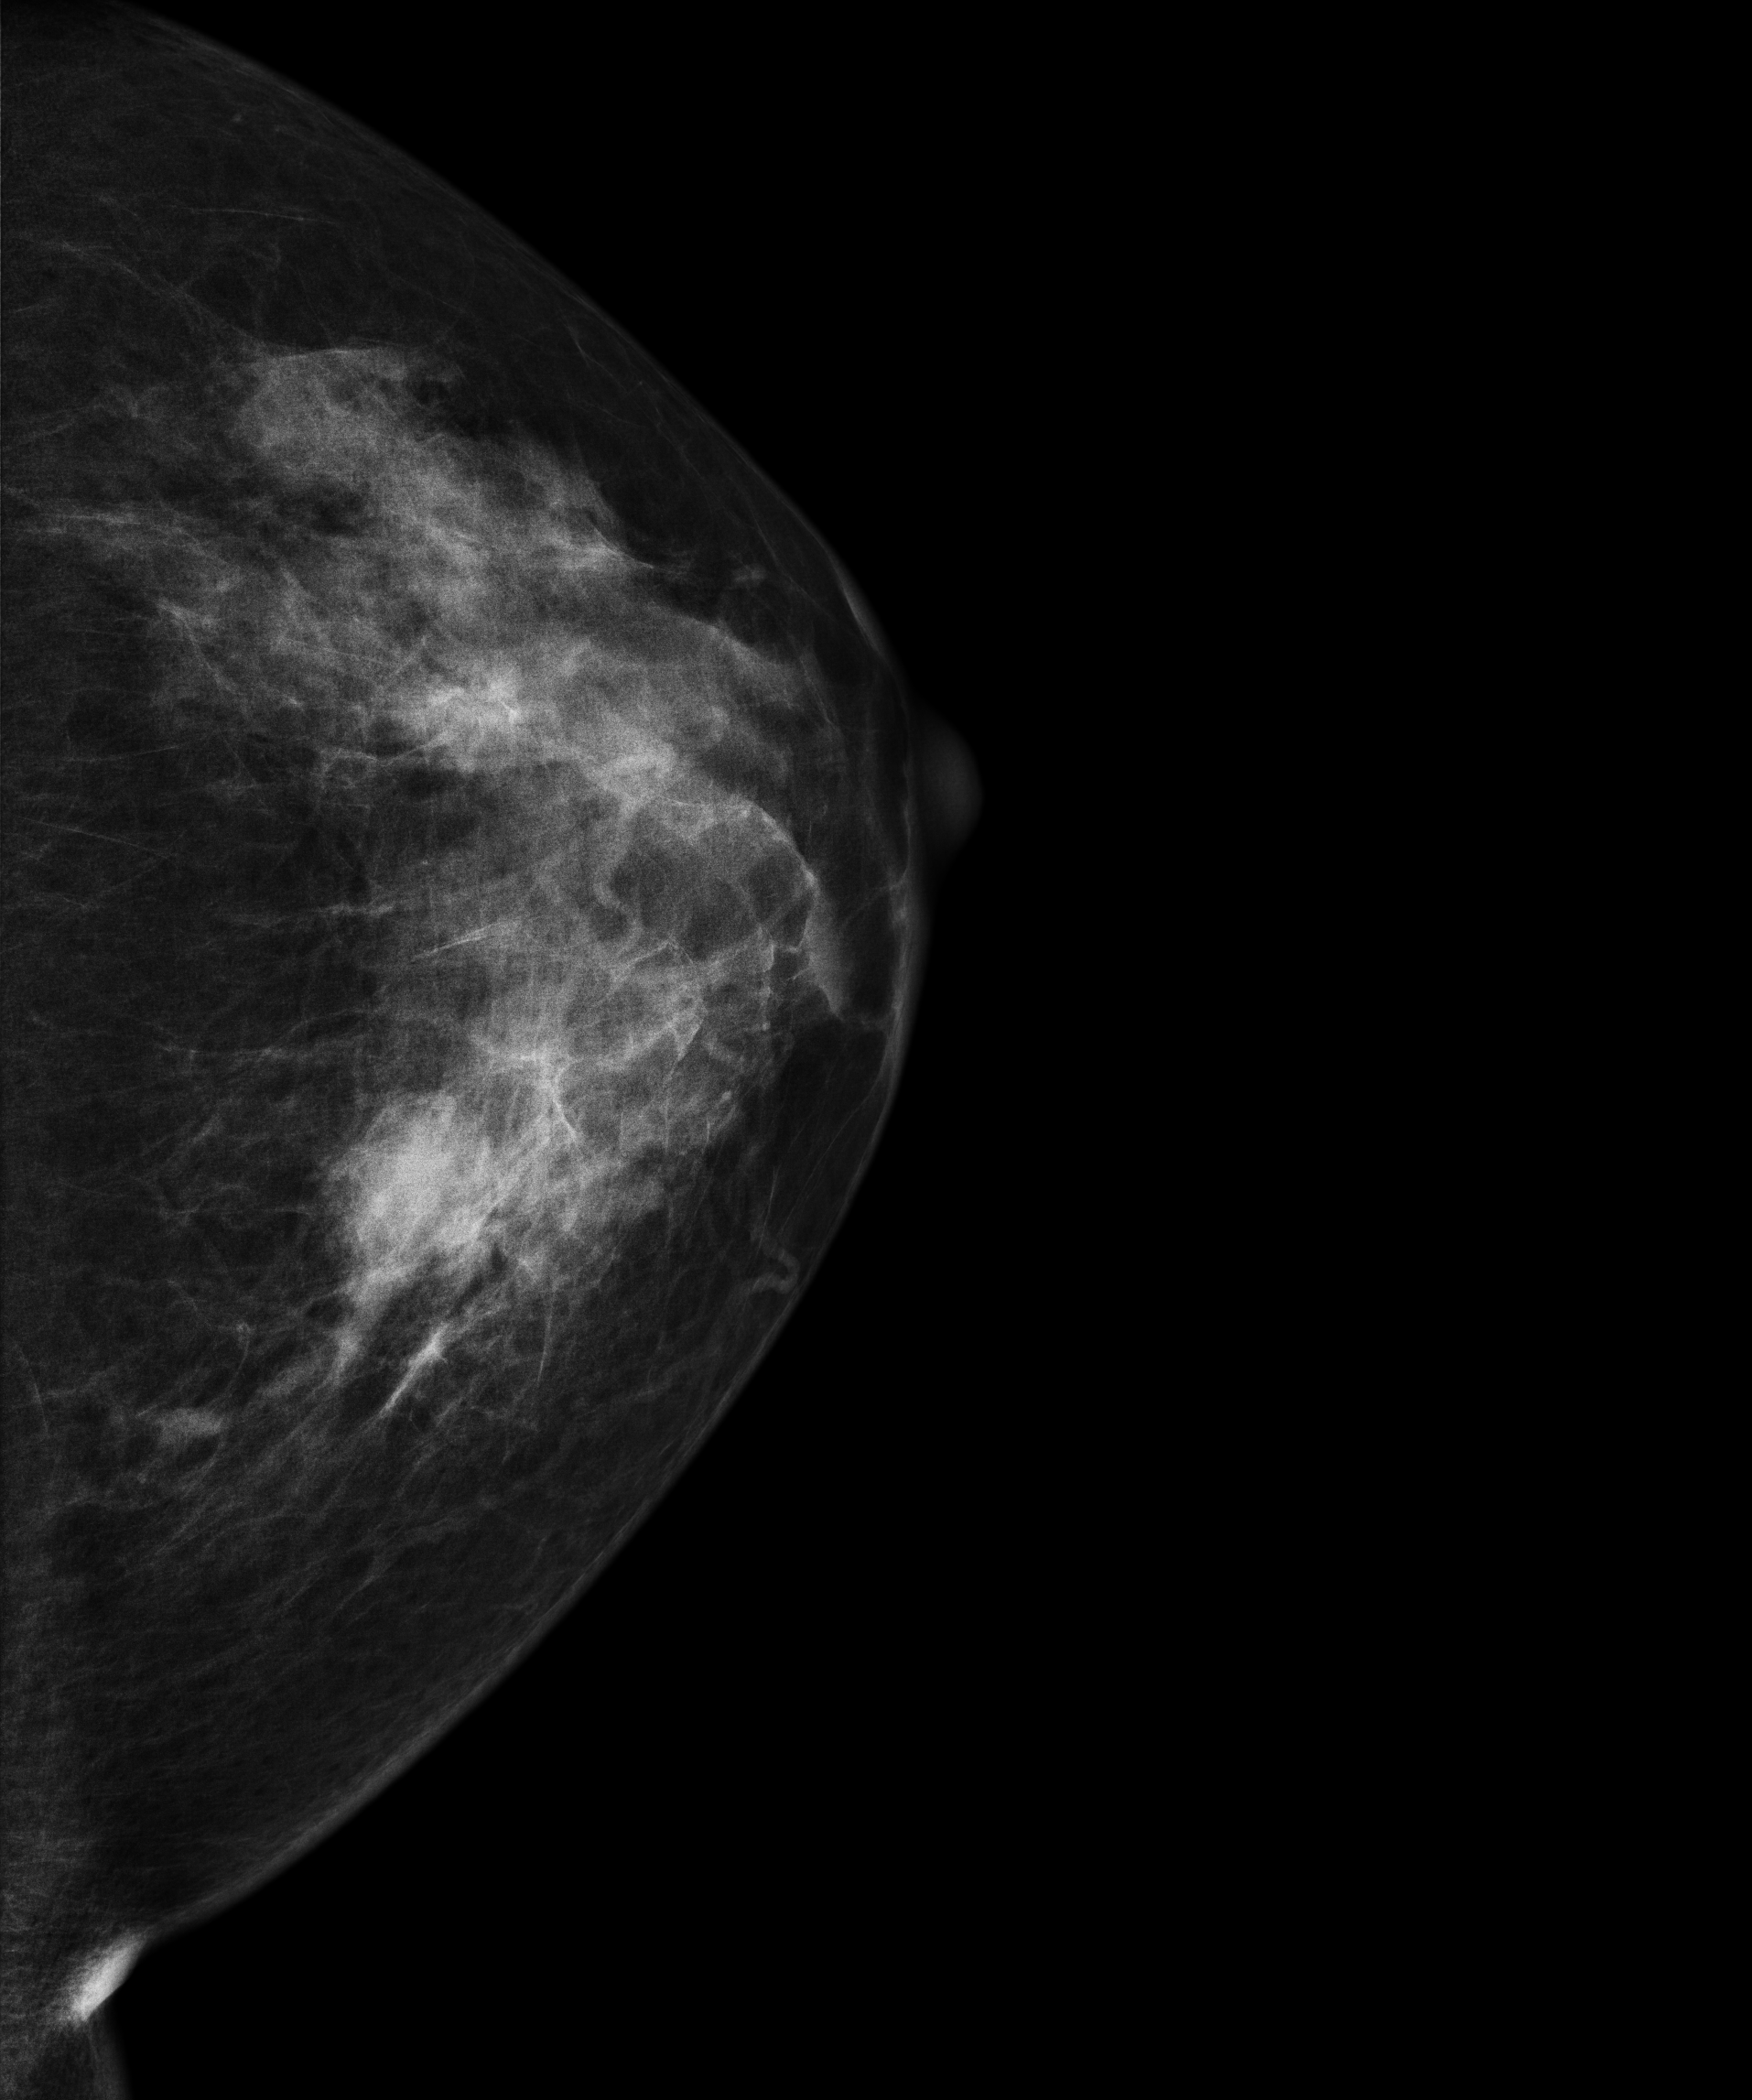
Digital mammography. Left breast, CC projection. 64 y/o patient.
This breast has a mass, pathology-confirmed malignant. Molecular subtype: luminal A.